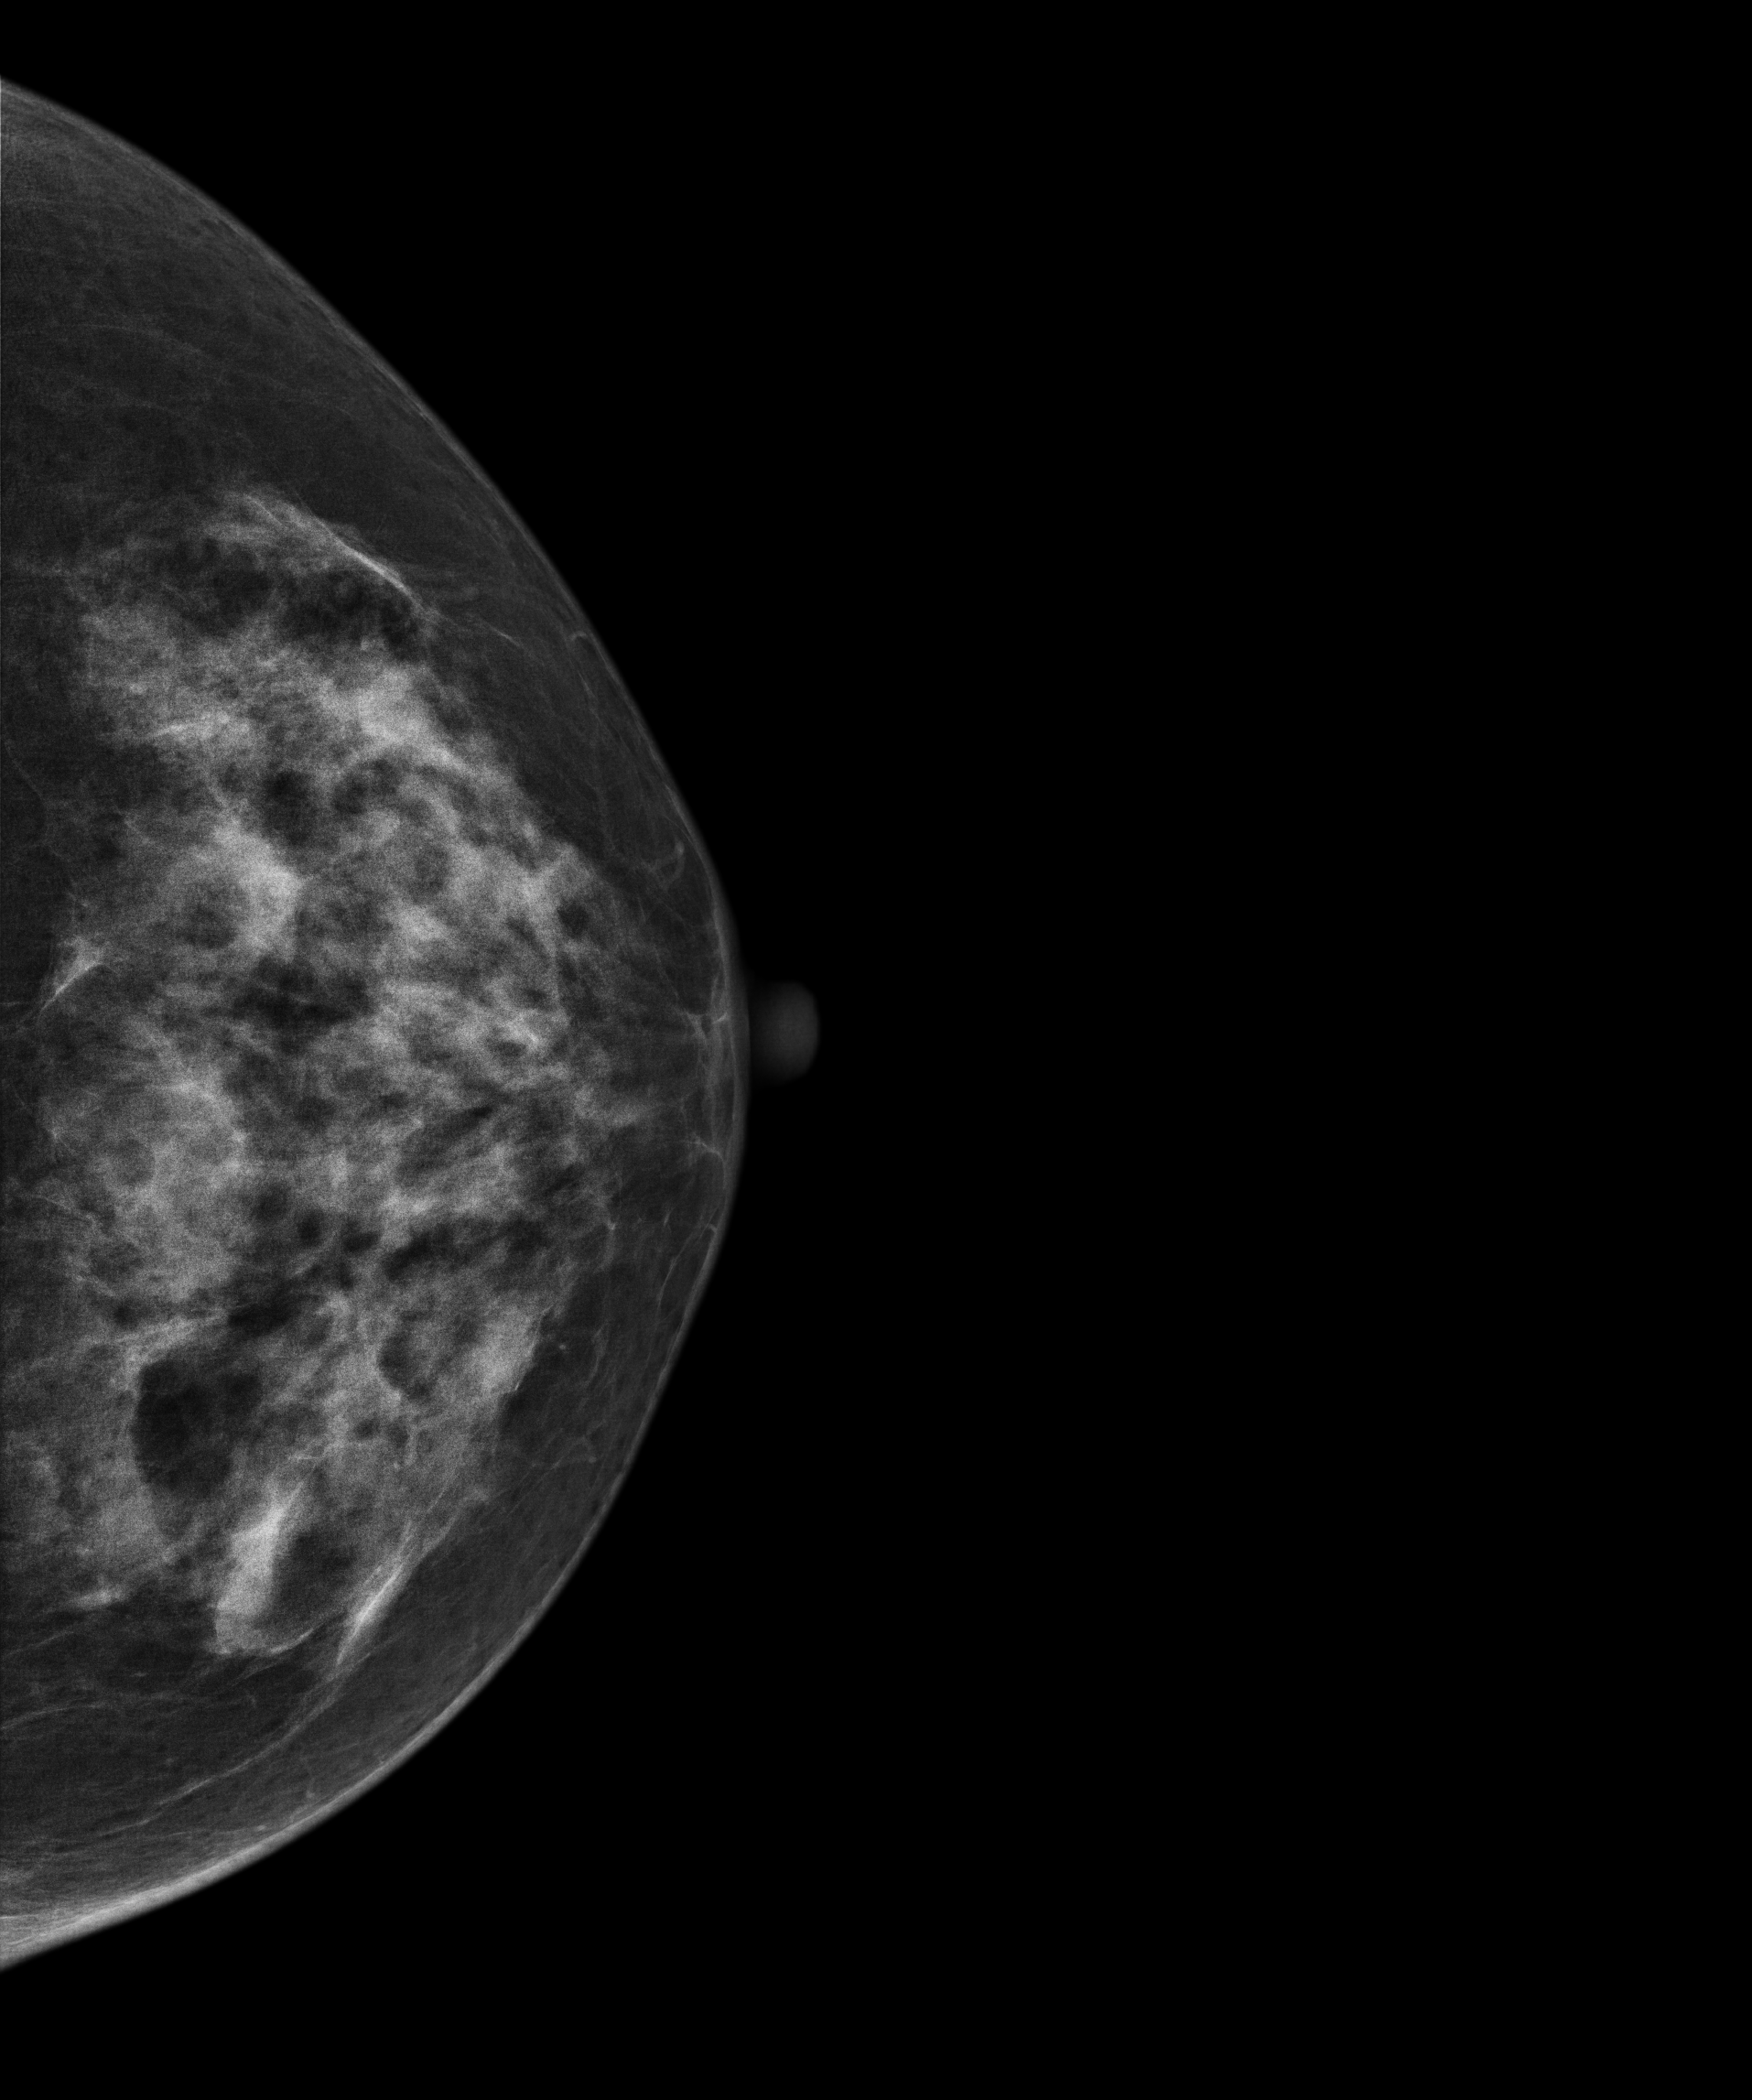
Mammogram, left breast, cranio-caudal view. Patient age 58.
Contralateral breast — no documented abnormality on this side.